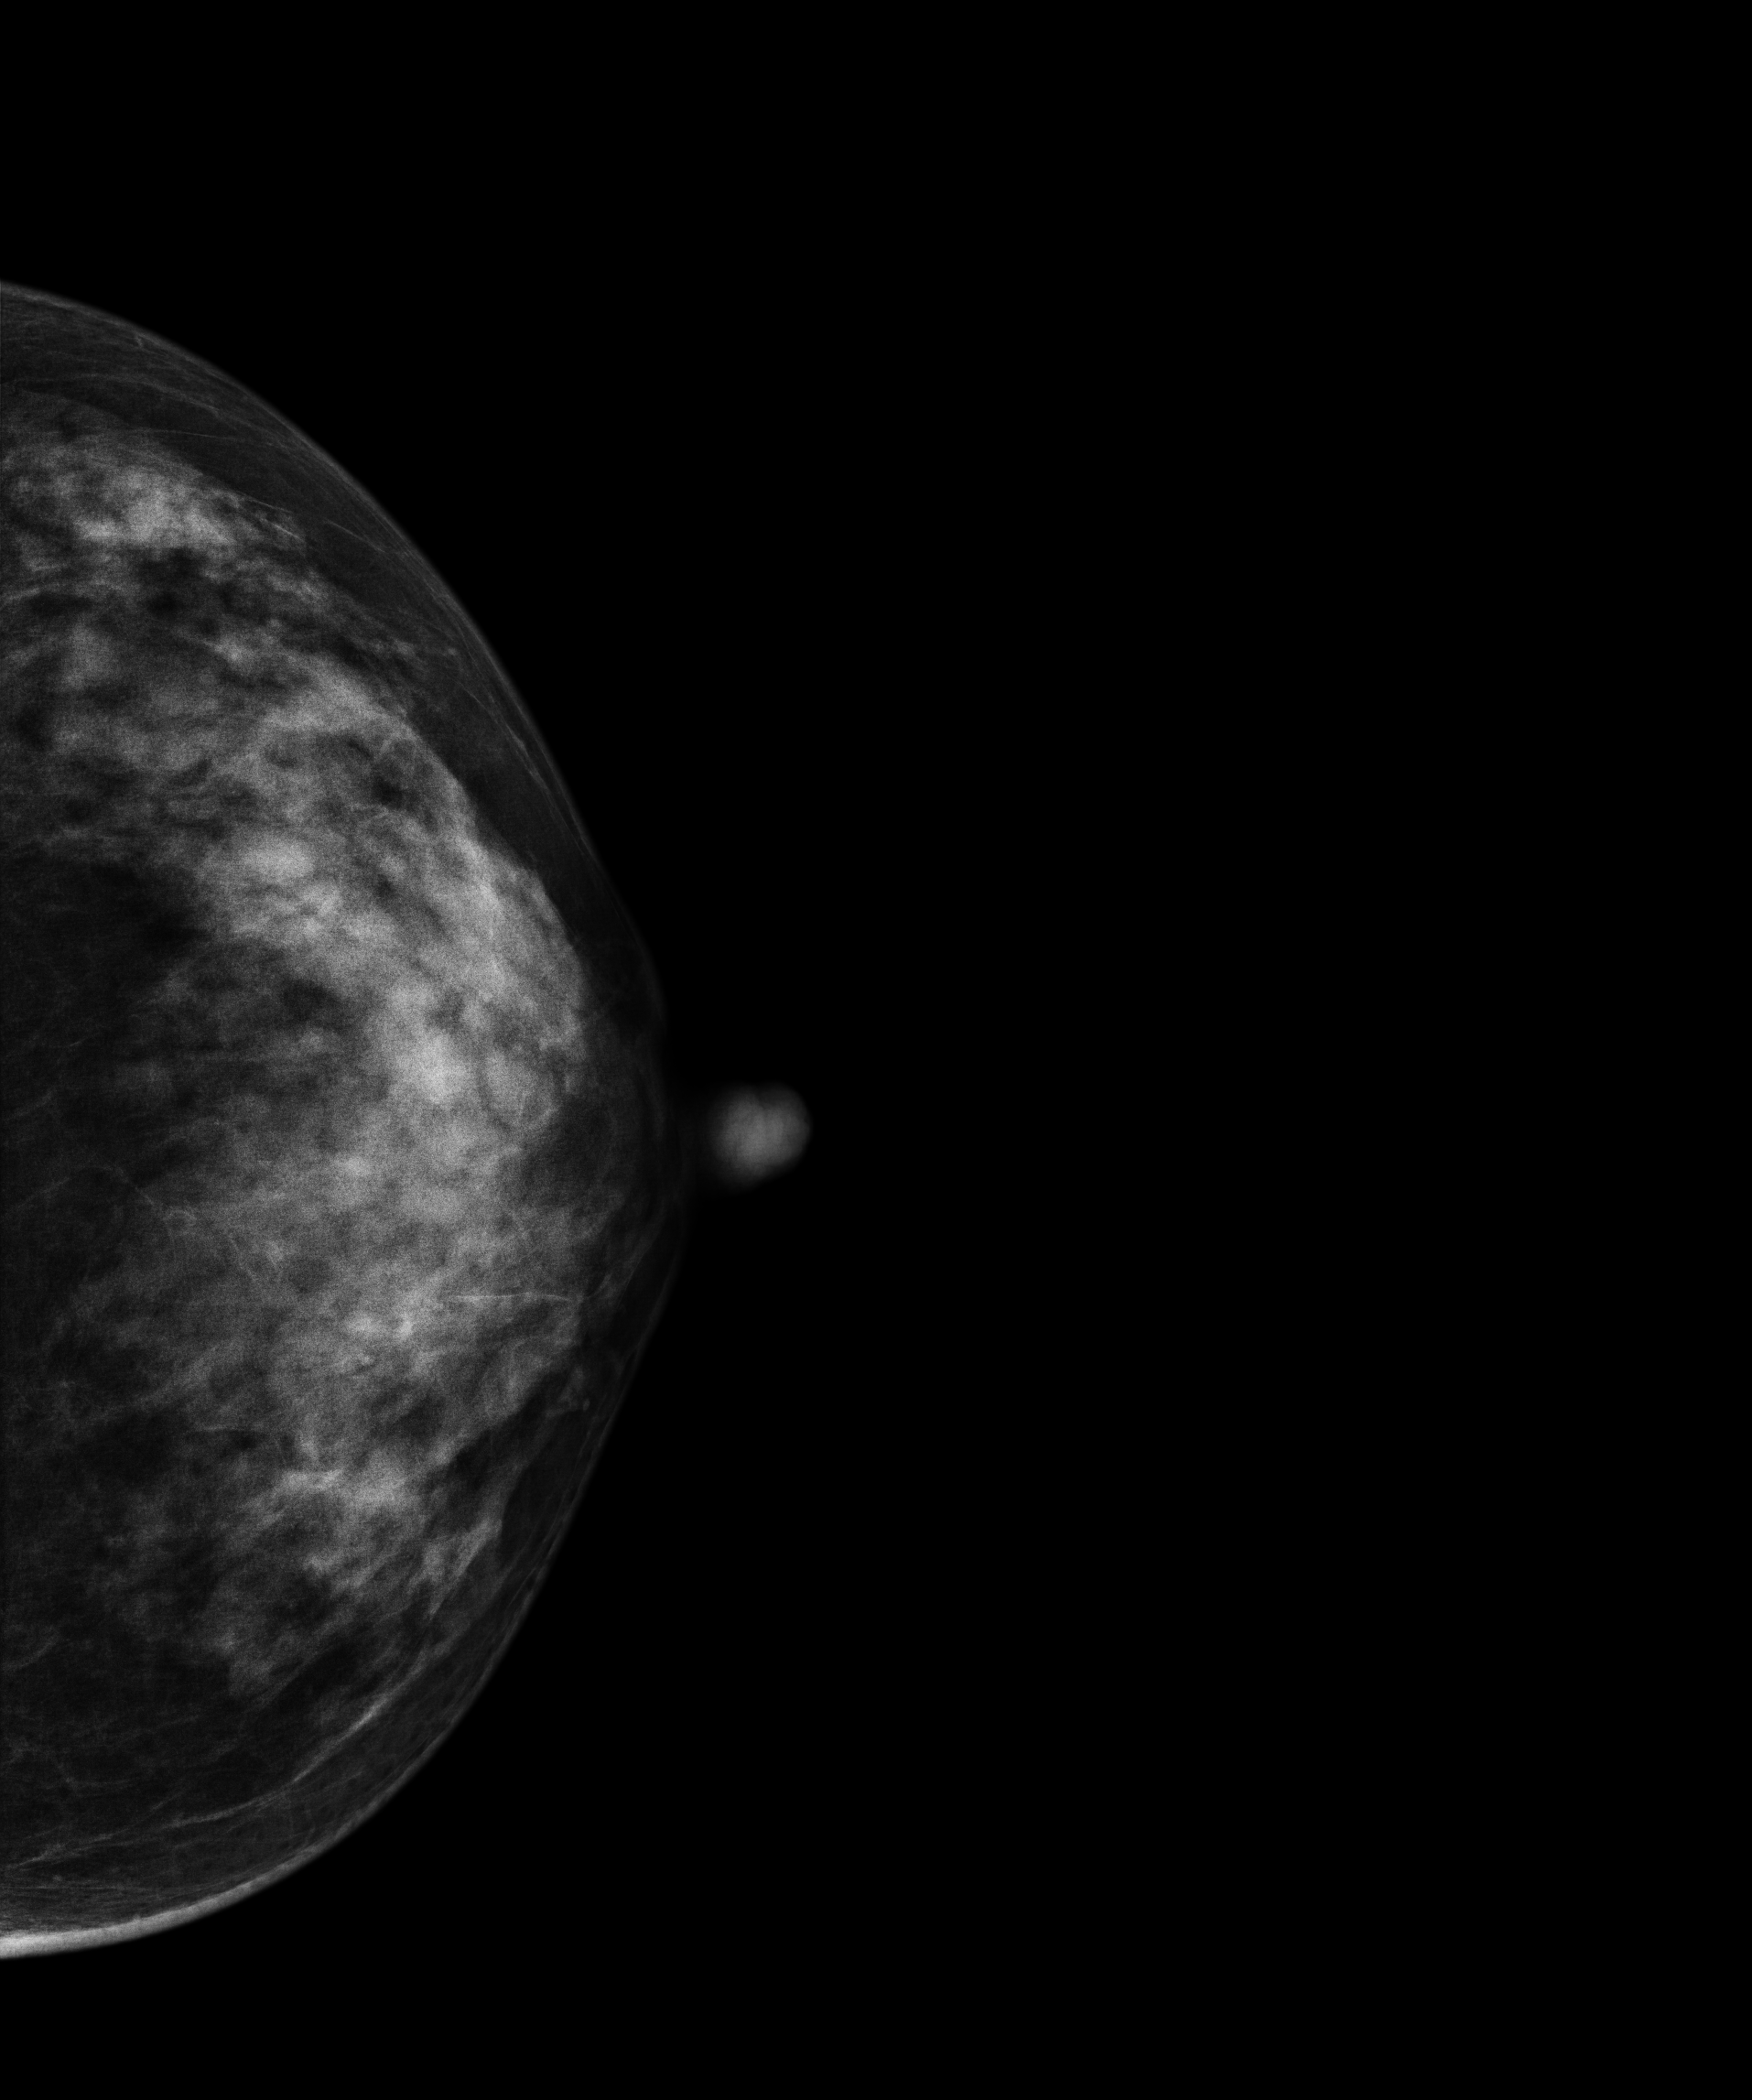
Mammogram — left CC. 46-year-old patient.
Contralateral breast — no documented abnormality on this side.